Mammogram — left medio-lateral oblique. Patient age 47.
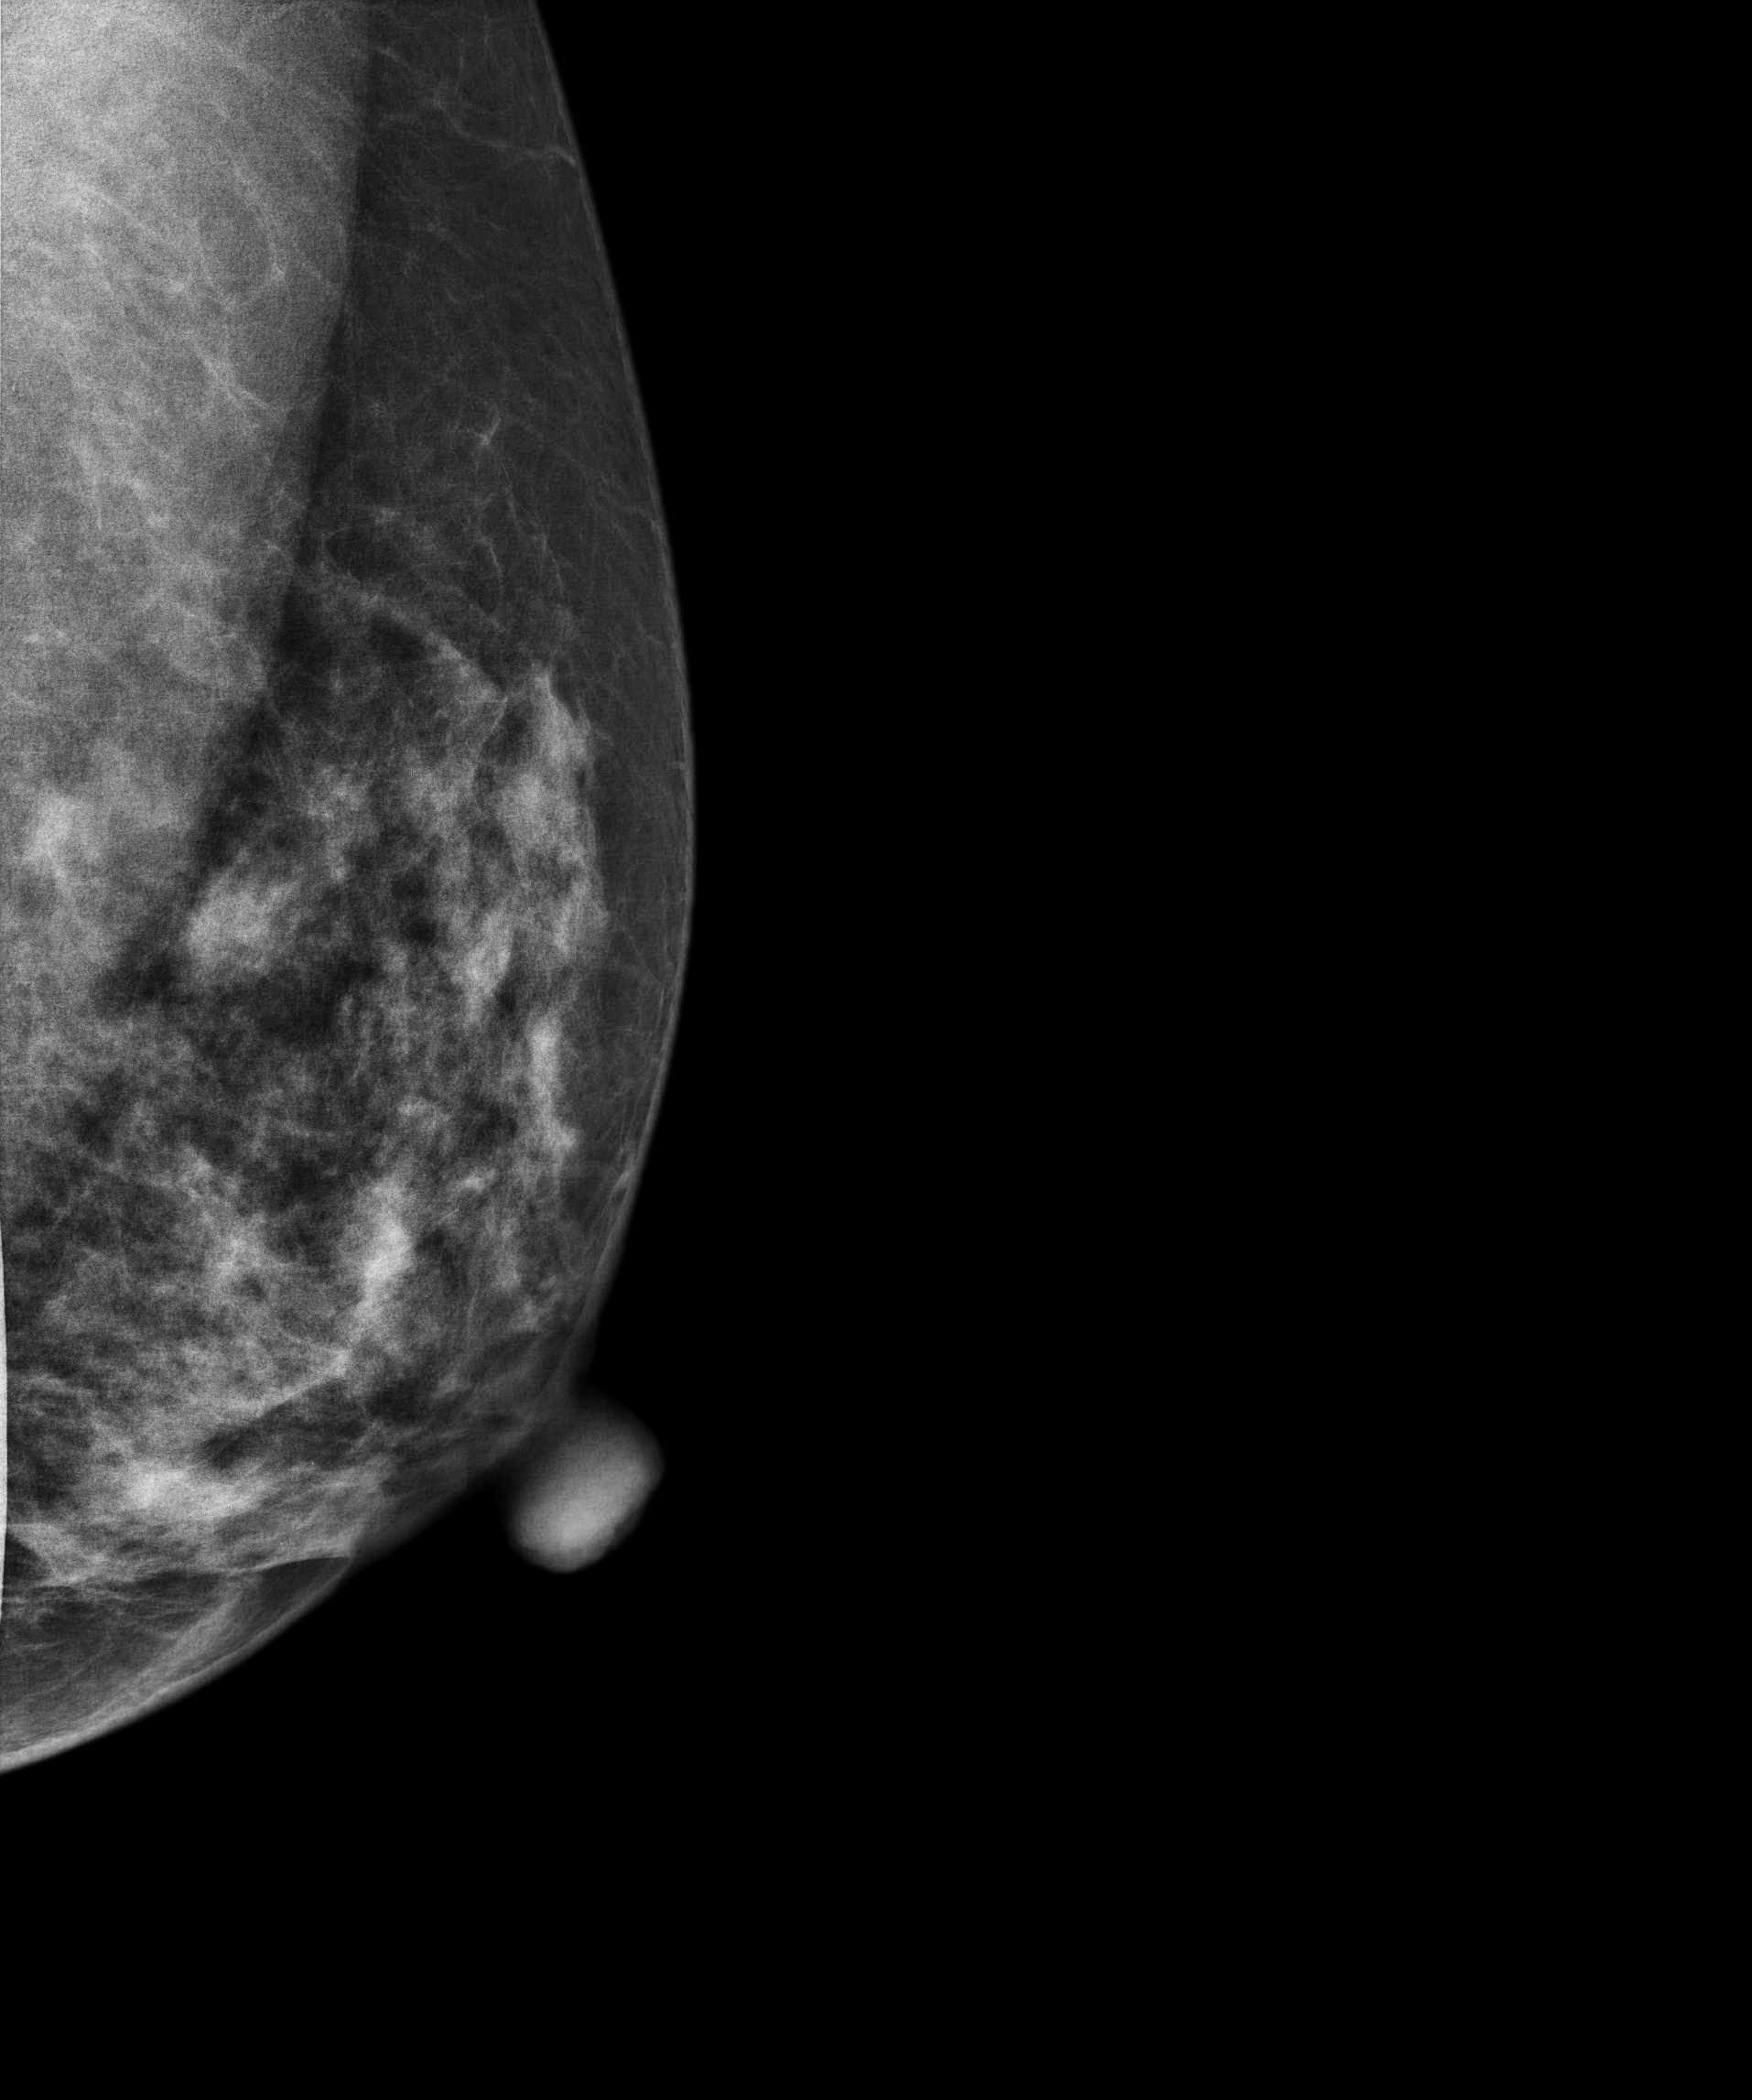
Contralateral breast — no documented abnormality on this side.